Right-breast mammogram, cranio-caudal. 45-year-old patient.
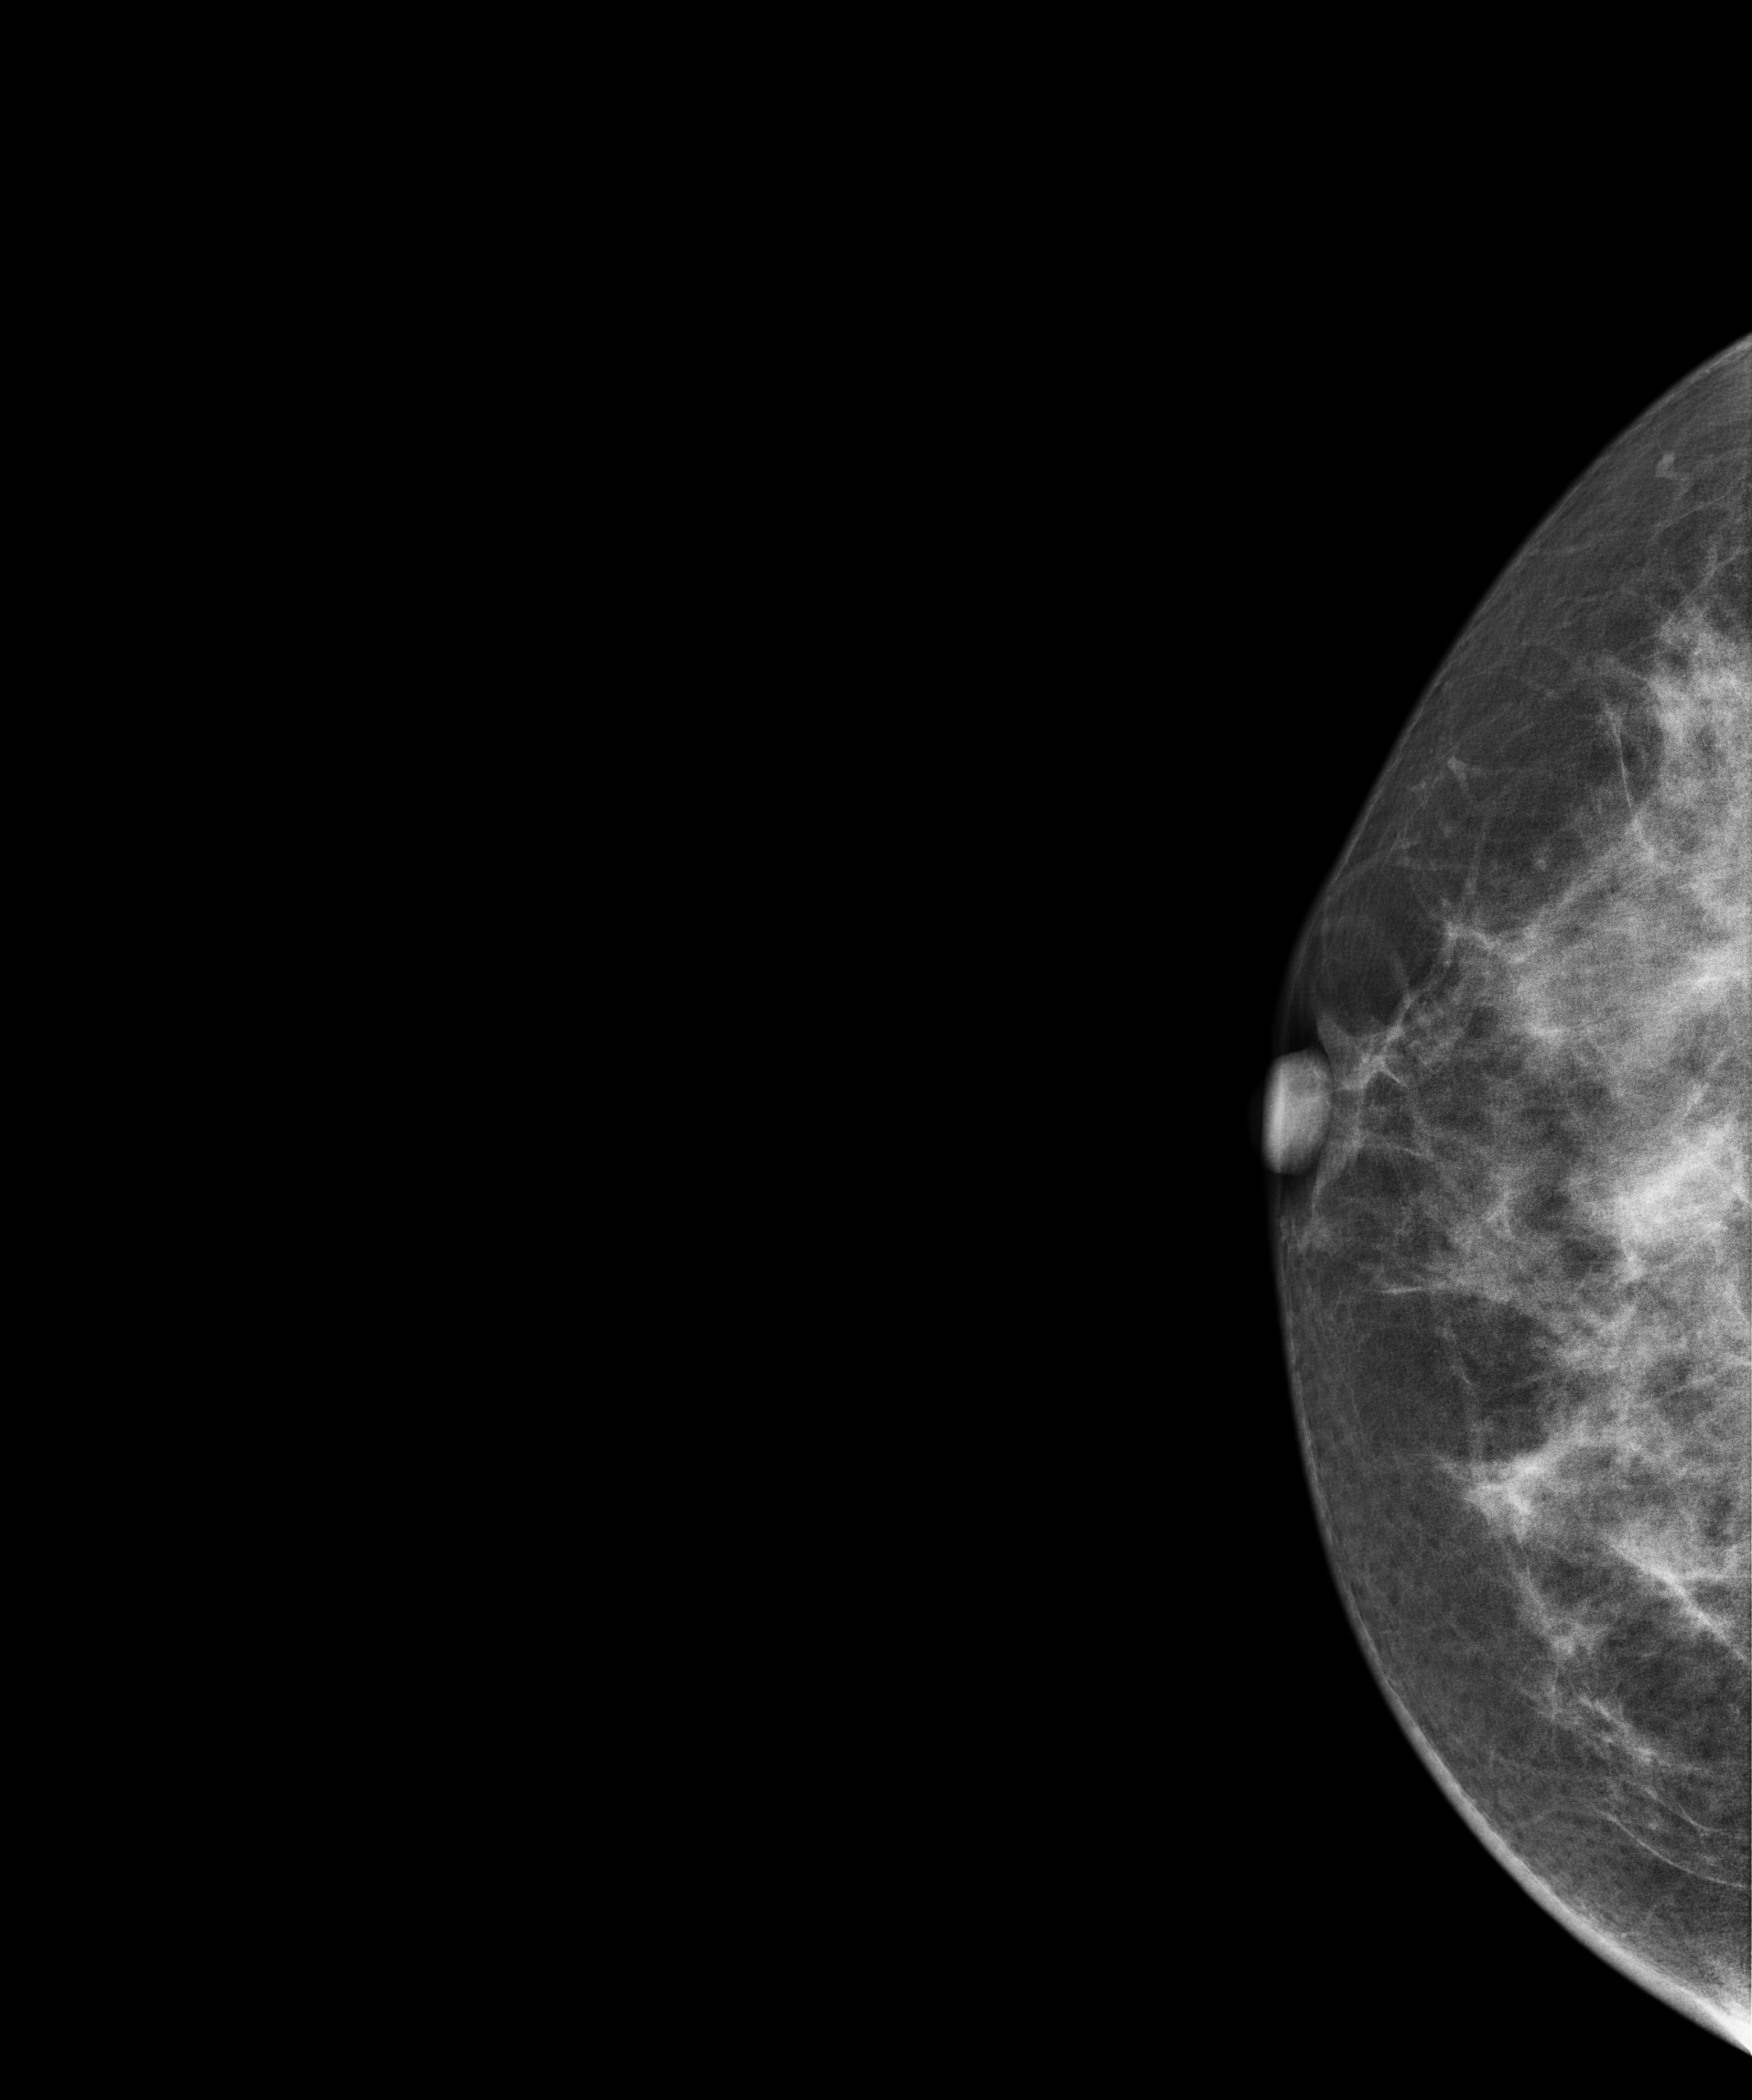
Contralateral breast — no documented abnormality on this side.